Mammogram, right breast, medio-lateral oblique view. 53-year-old patient.
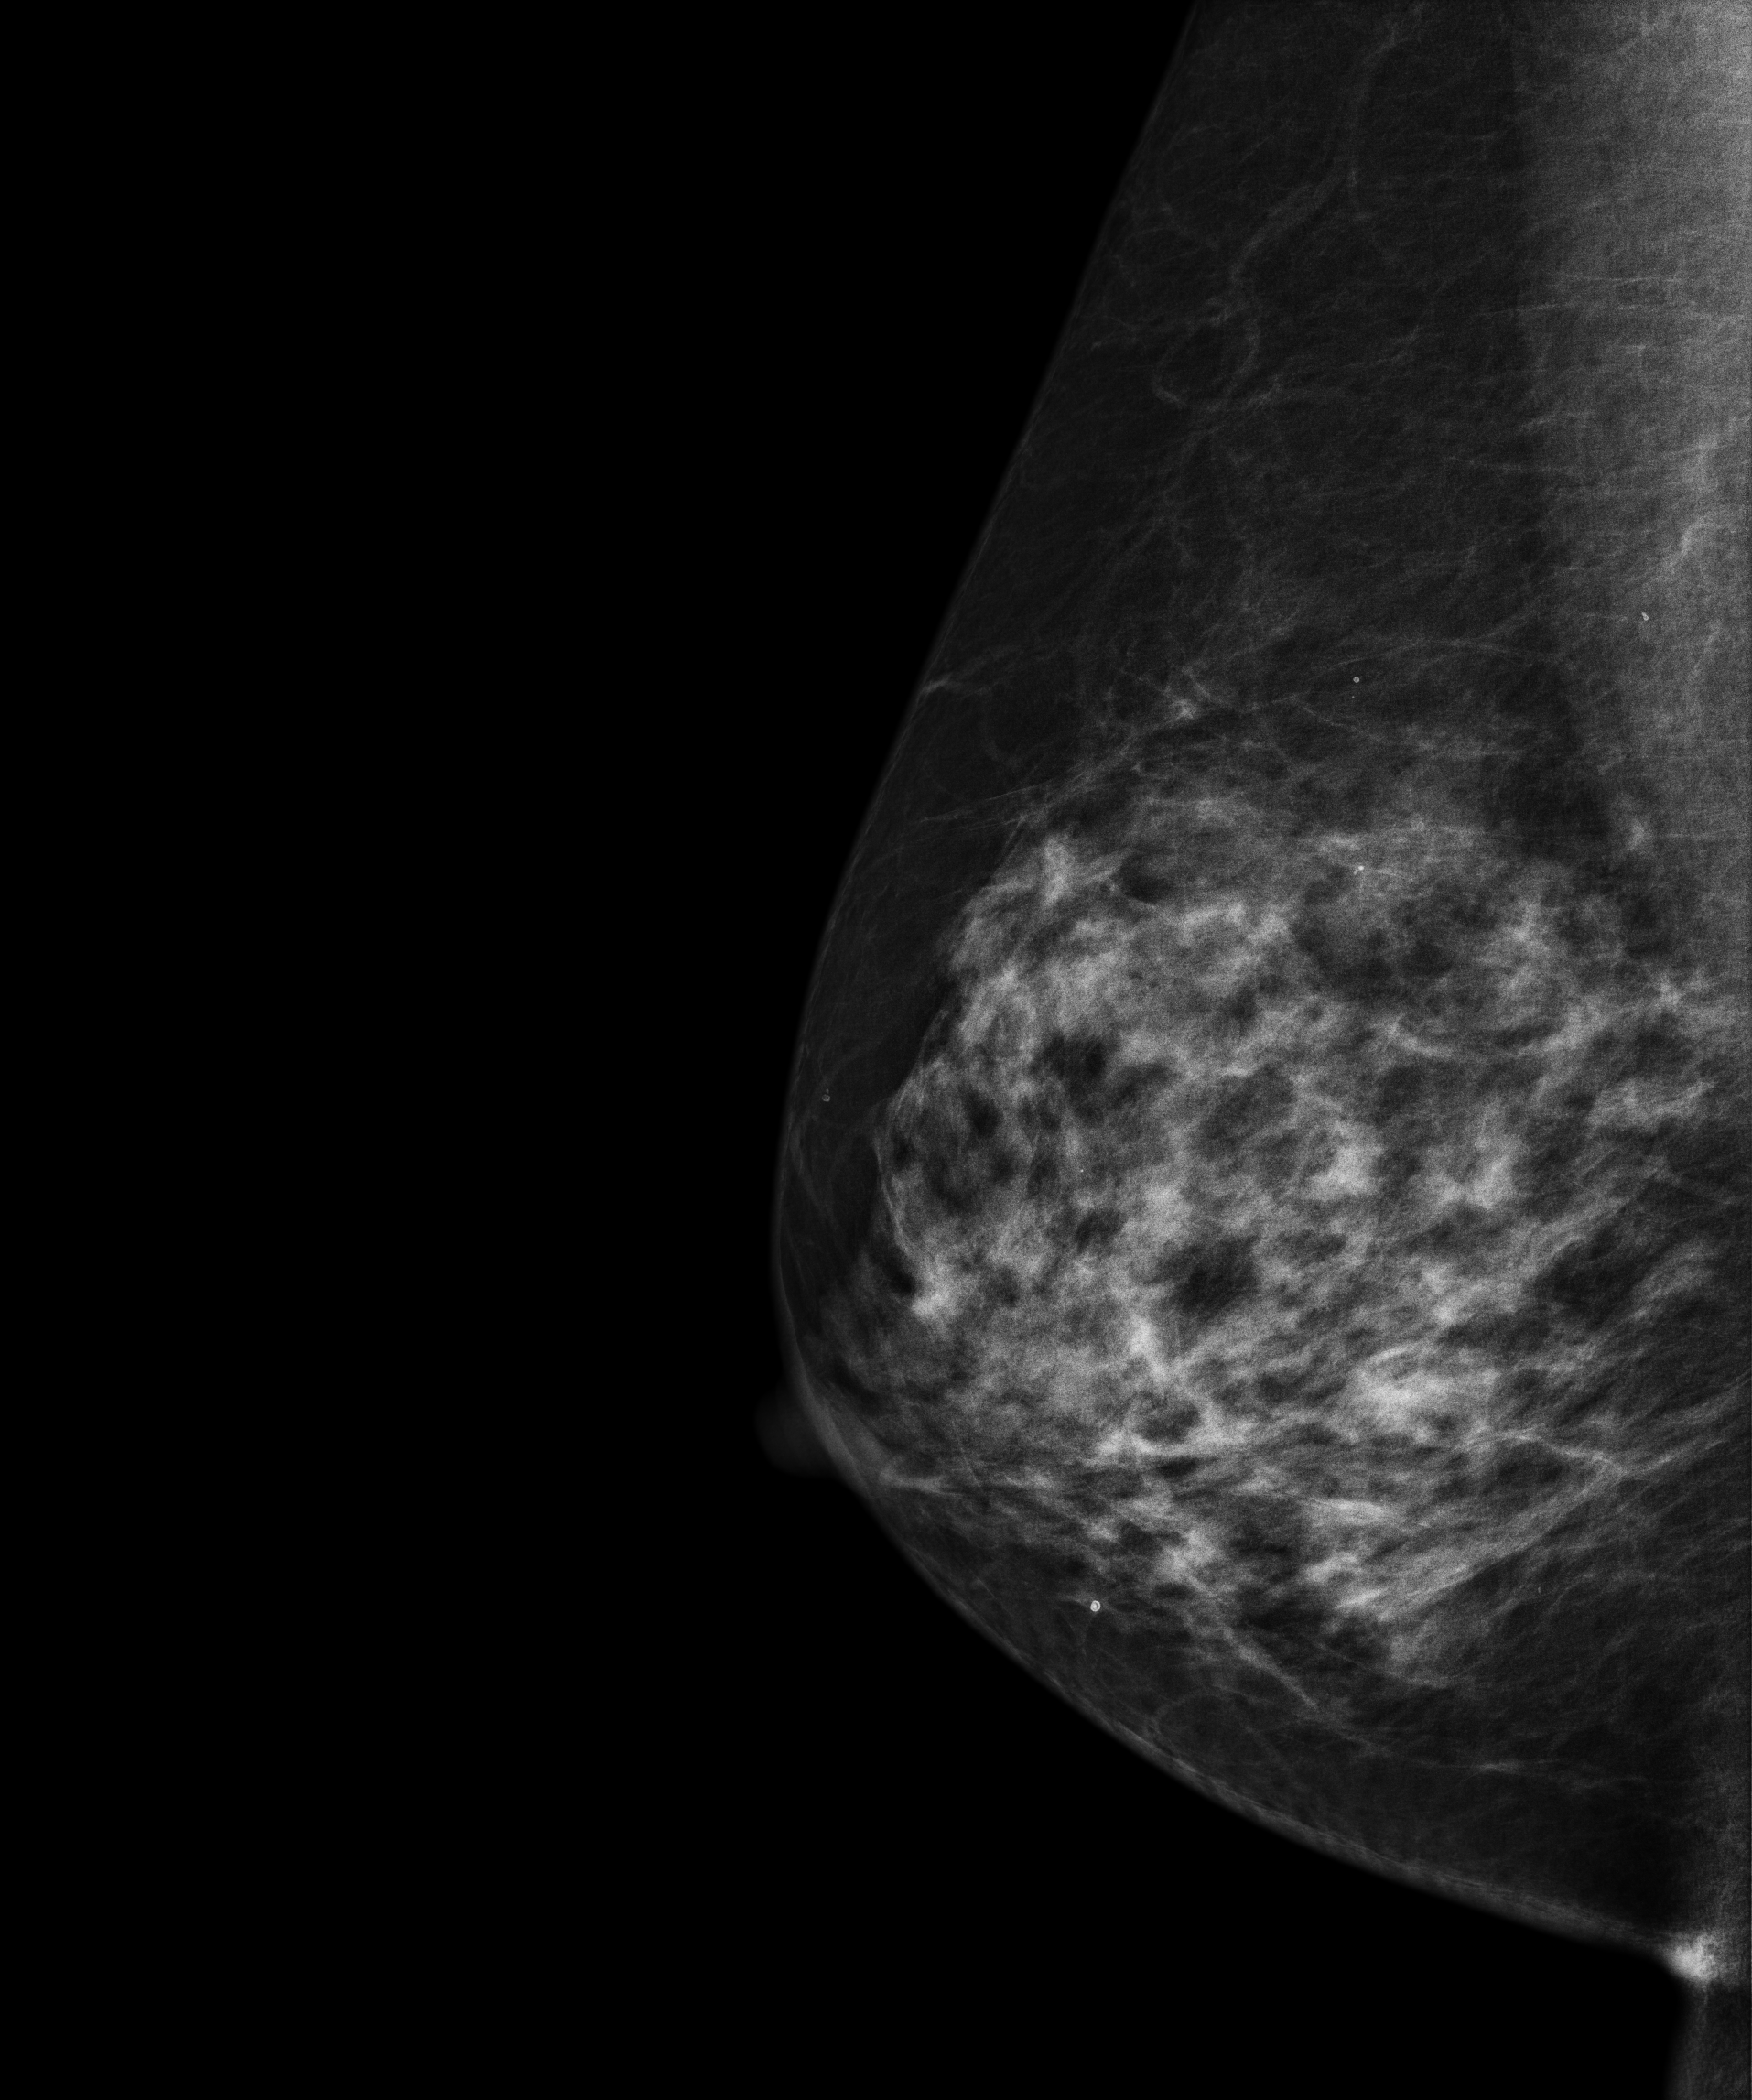
Contralateral breast — no documented abnormality on this side.